Digital mammography. Right breast, medio-lateral oblique projection. Patient age 45.
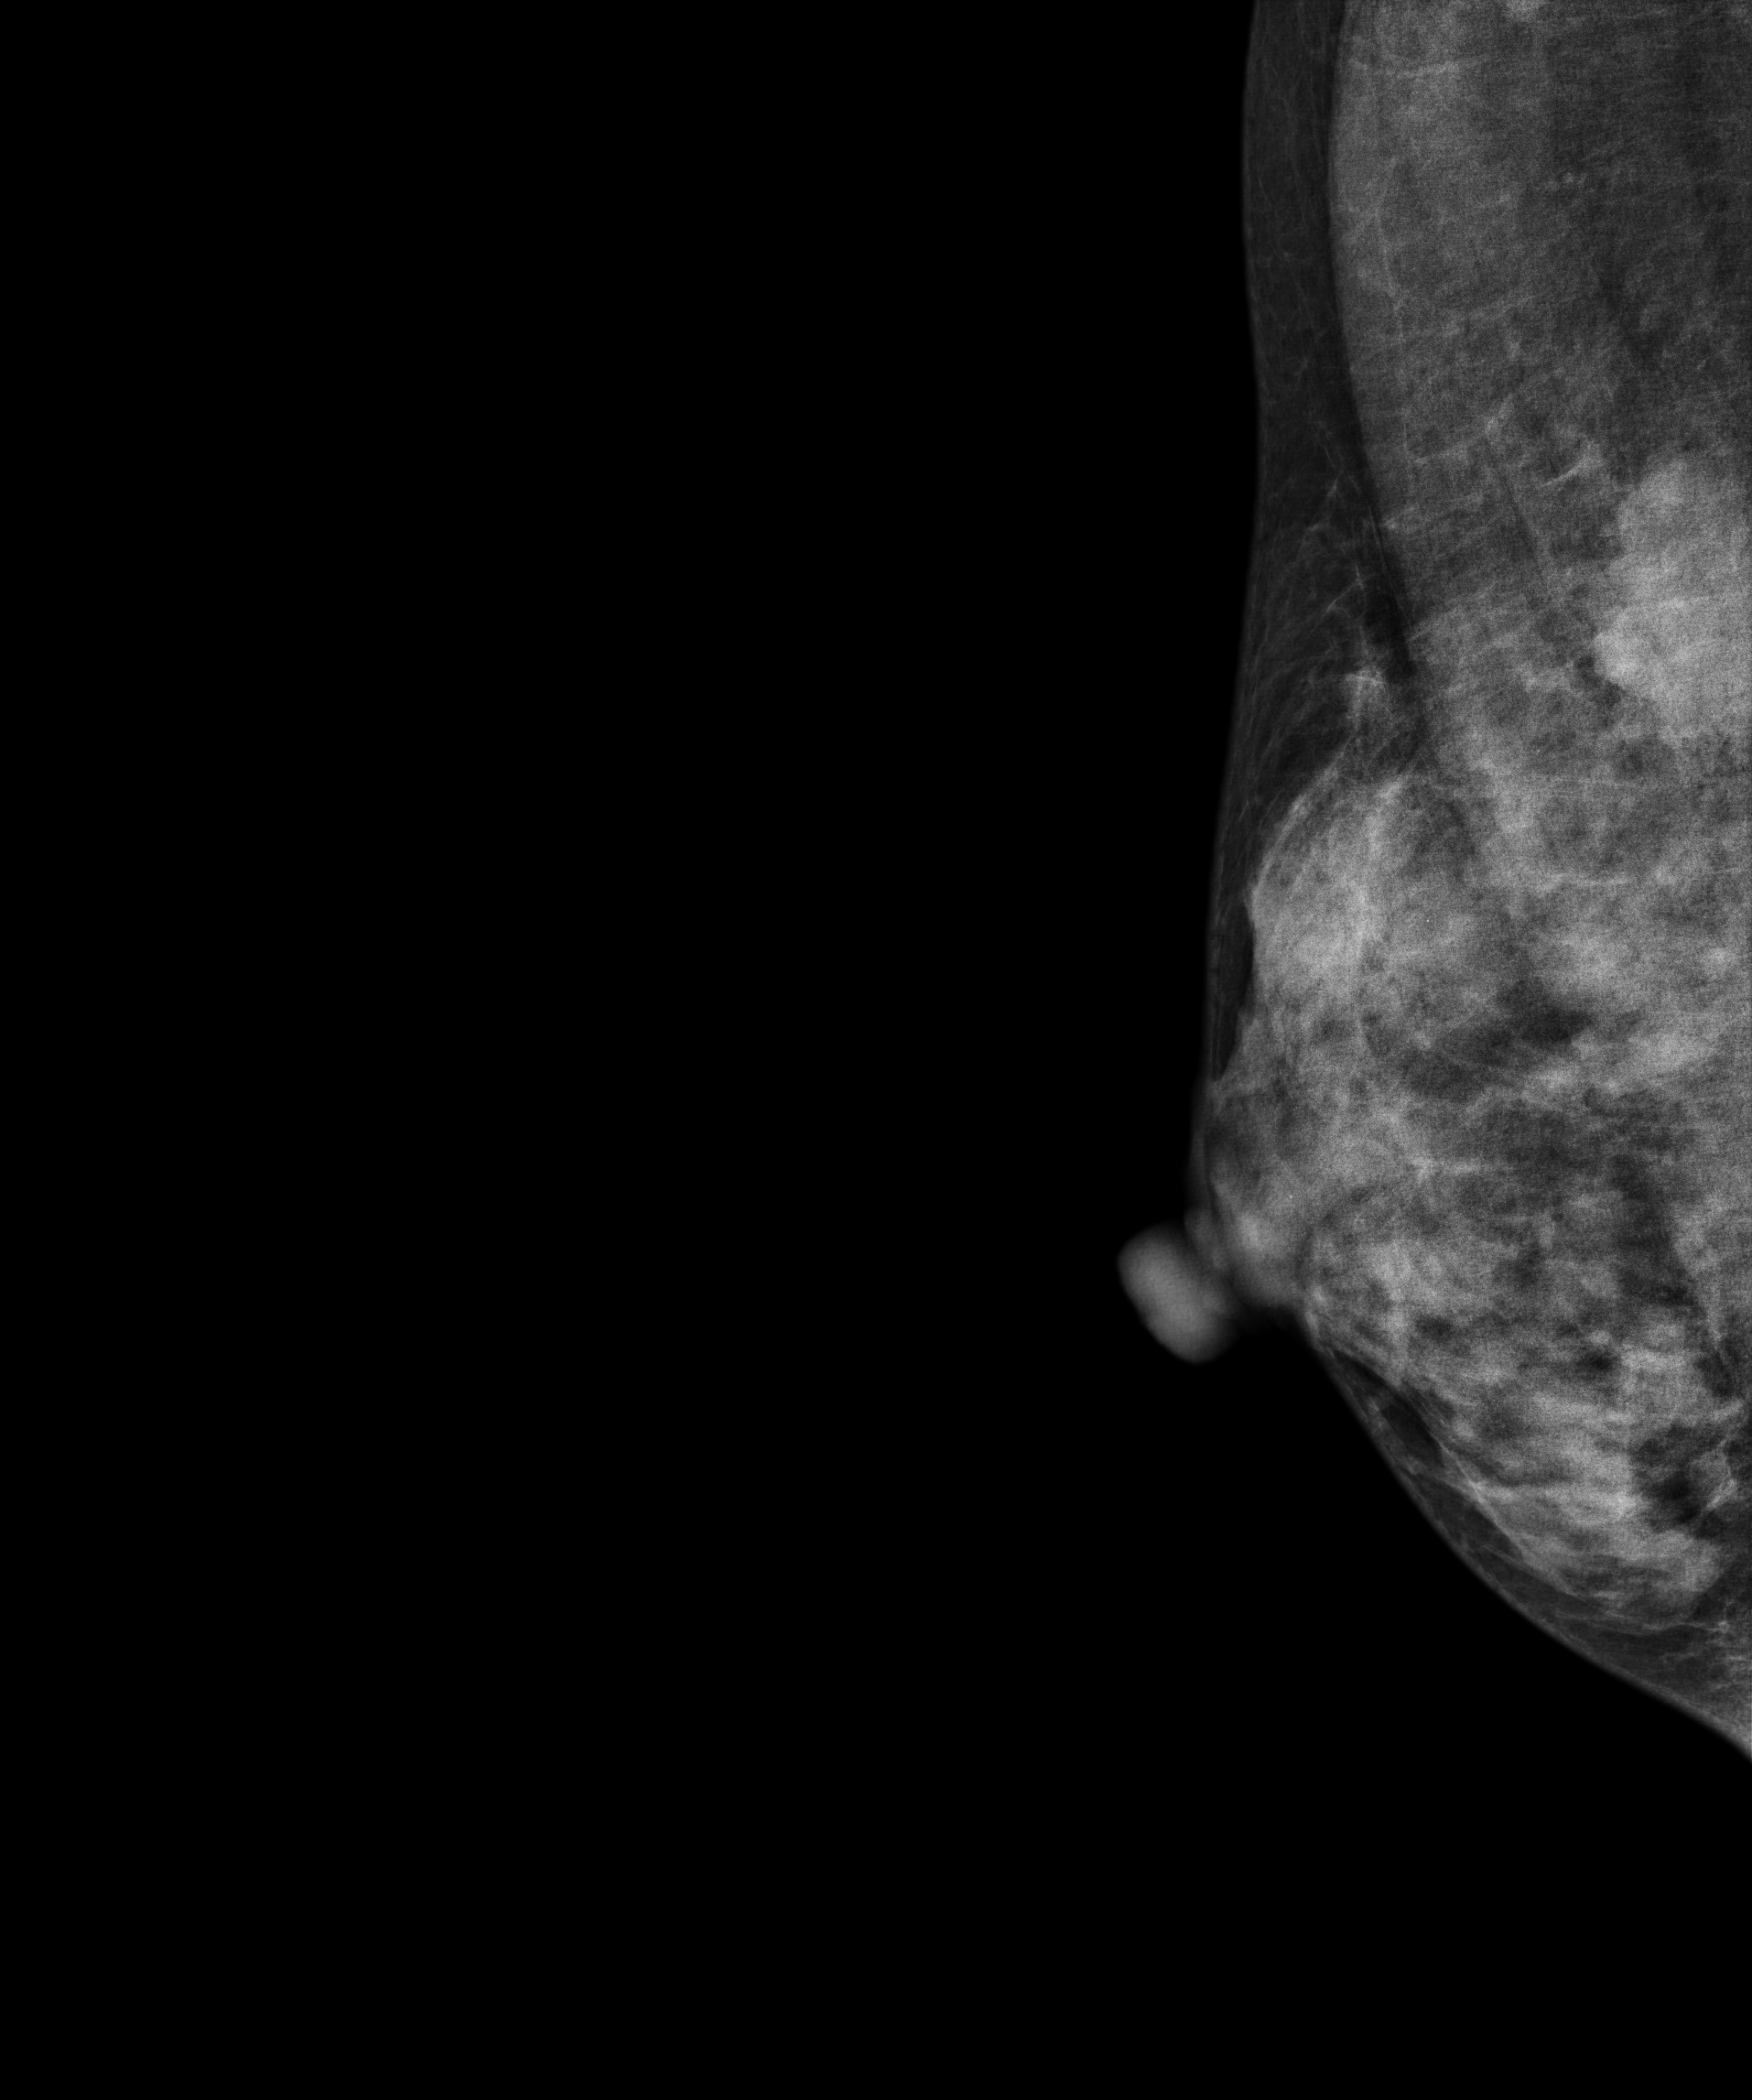
This breast has a mass, biopsy-proven malignant.